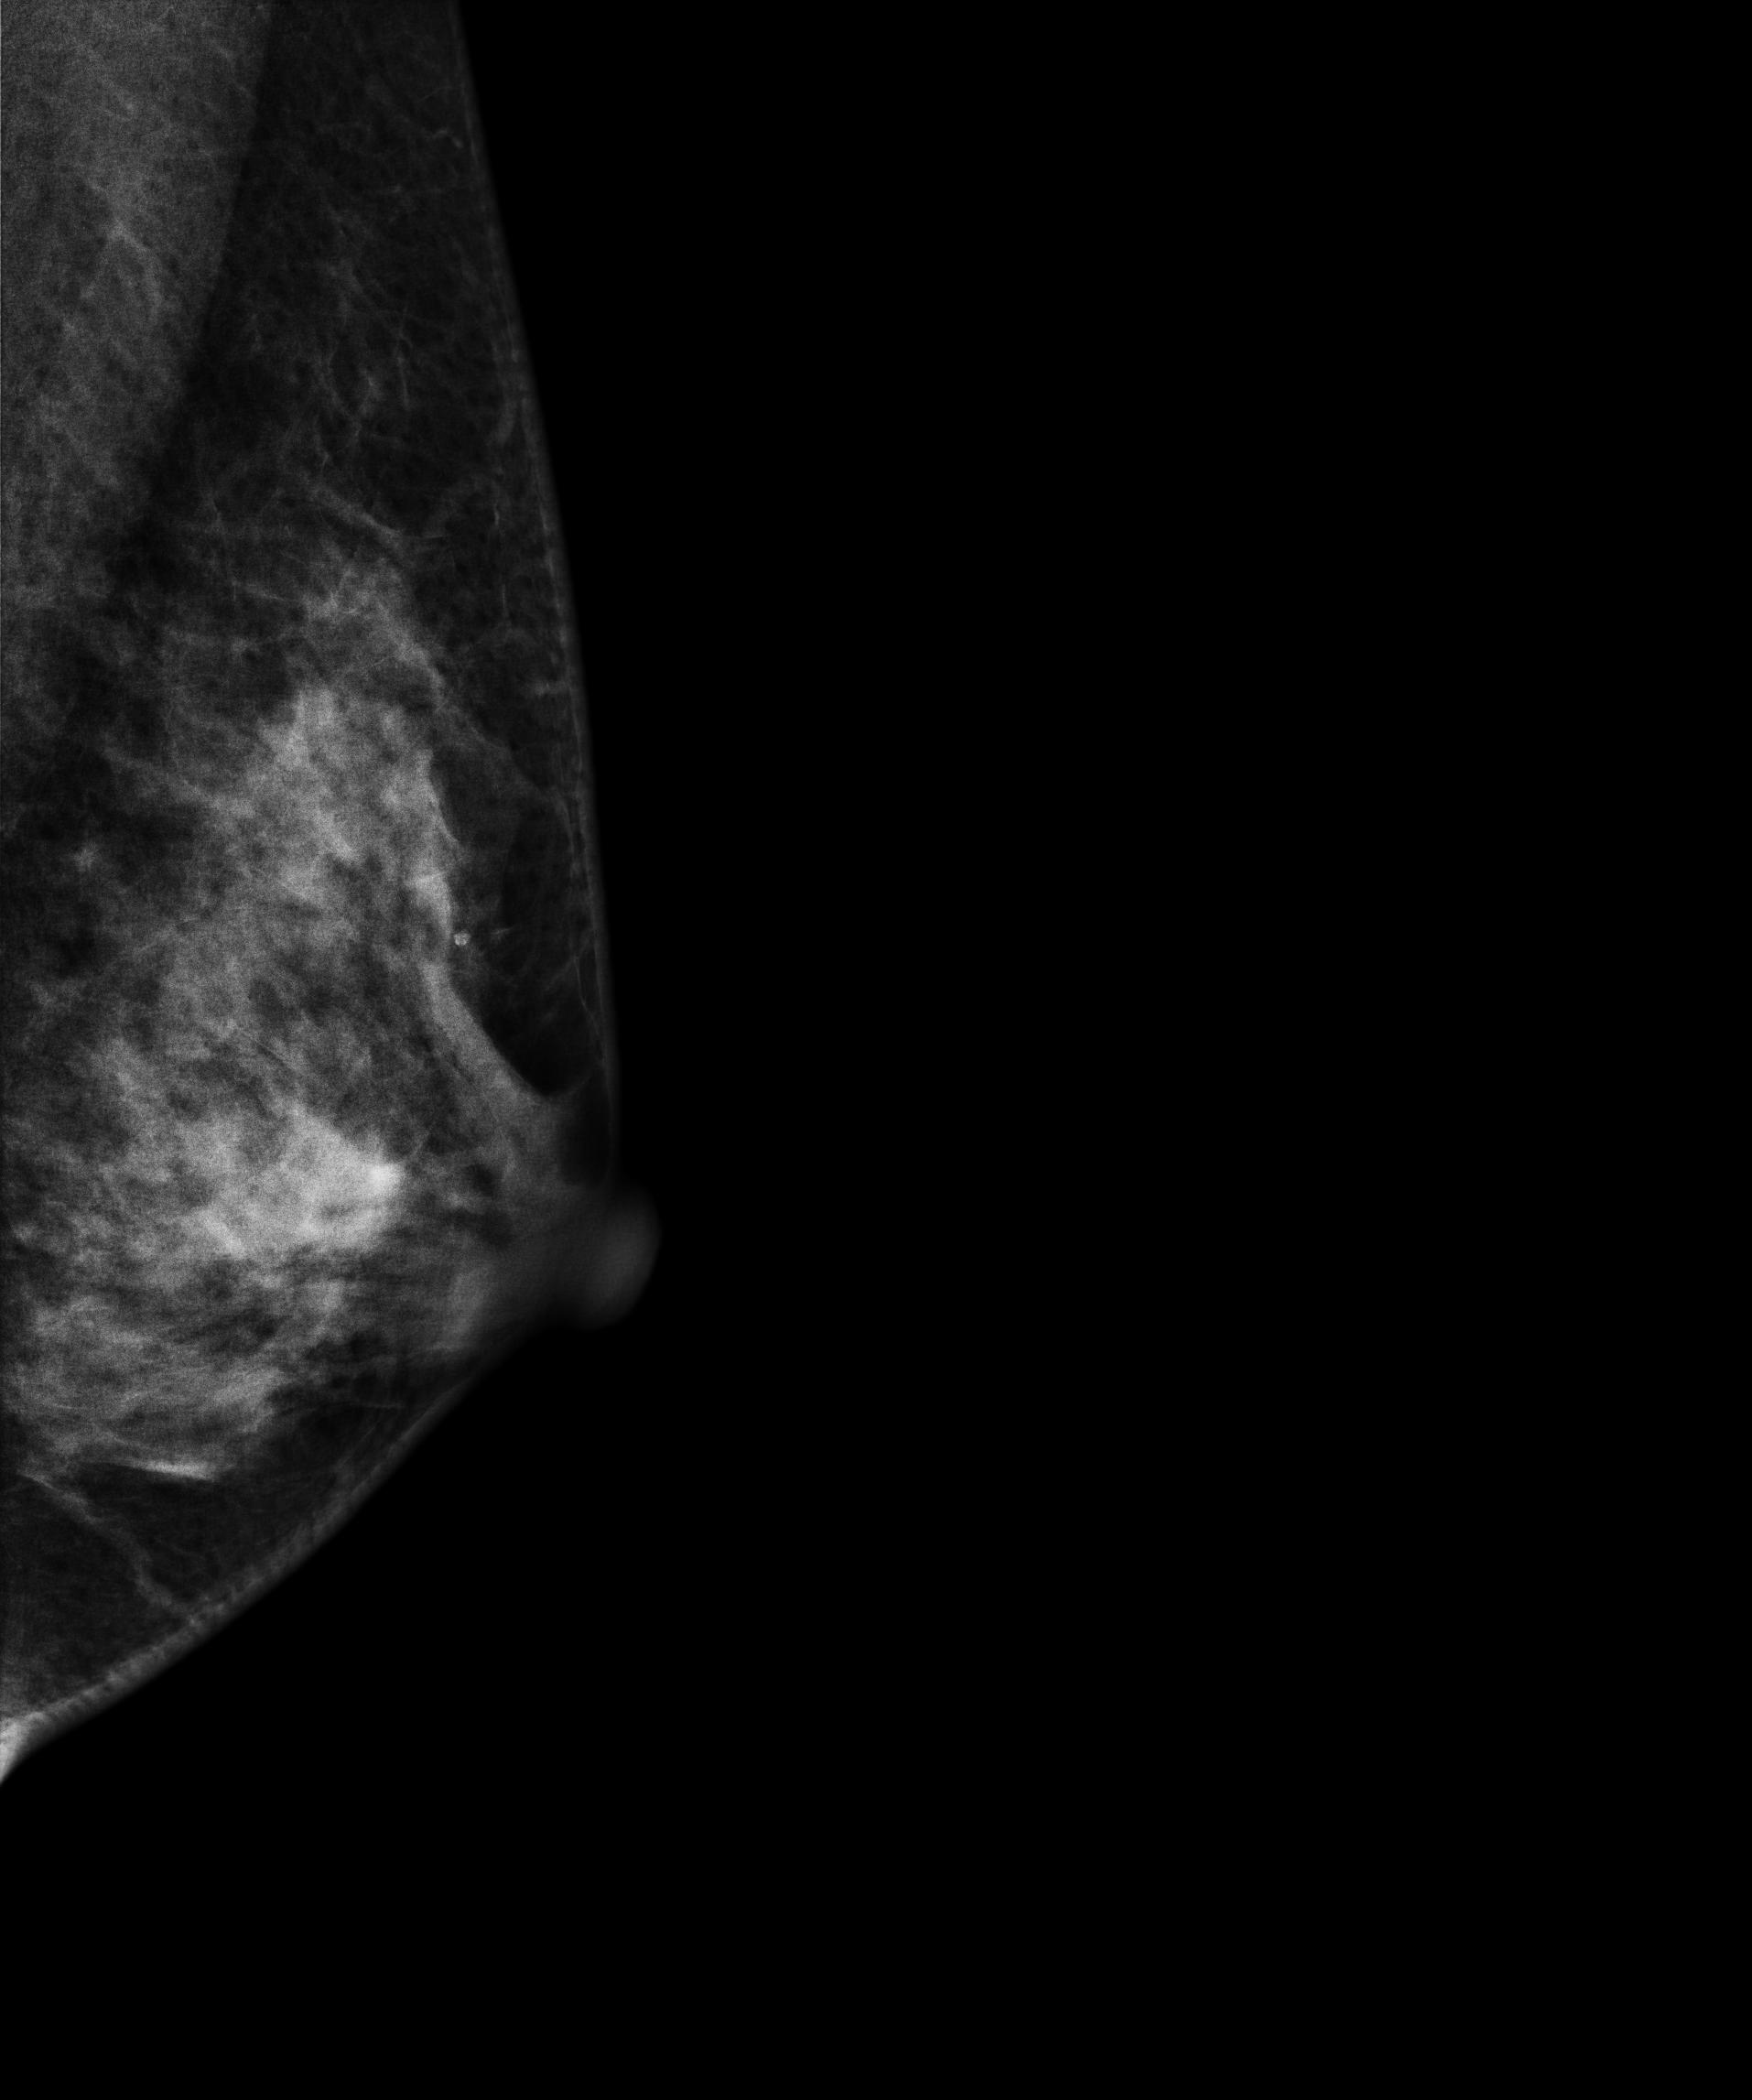
MLO mammogram of the left breast. 38 y/o patient.
This breast has a mass, biopsy-confirmed benign.